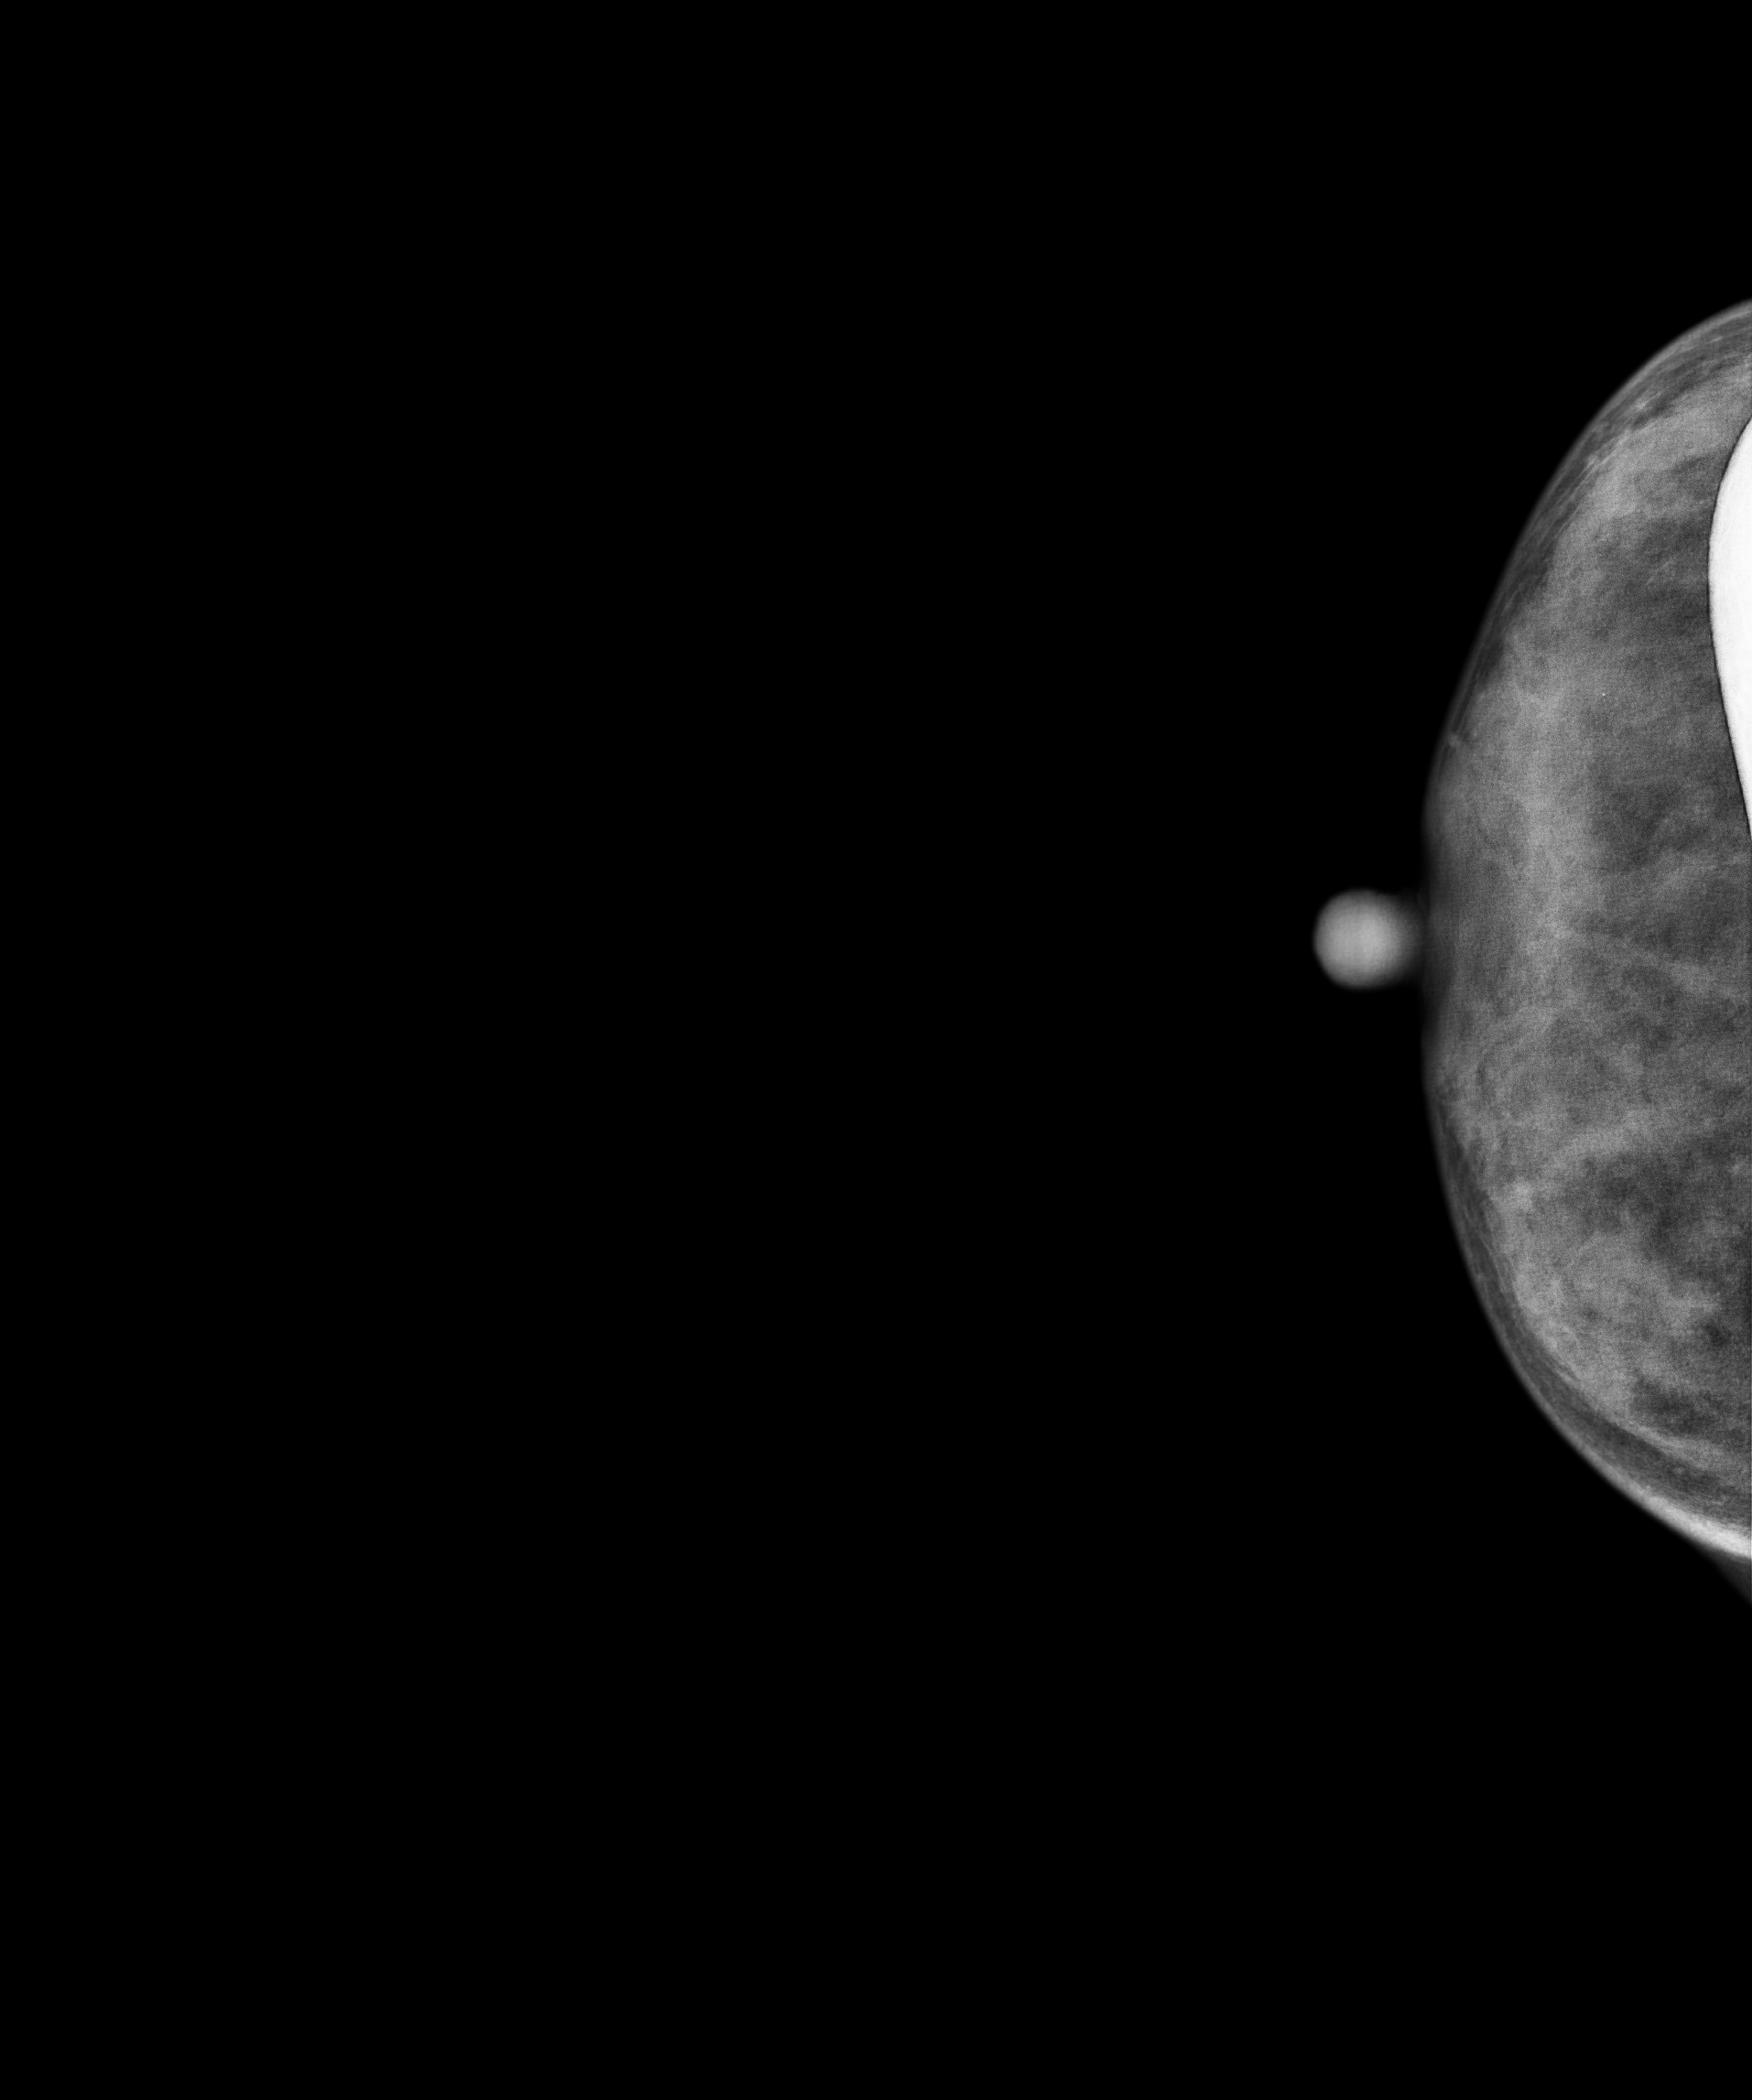
CC mammogram of the right breast. Patient age 38.
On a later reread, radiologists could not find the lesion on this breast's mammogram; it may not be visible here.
This breast has a mass, biopsy-proven benign.